Left-breast mammogram, CC. 48-year-old patient.
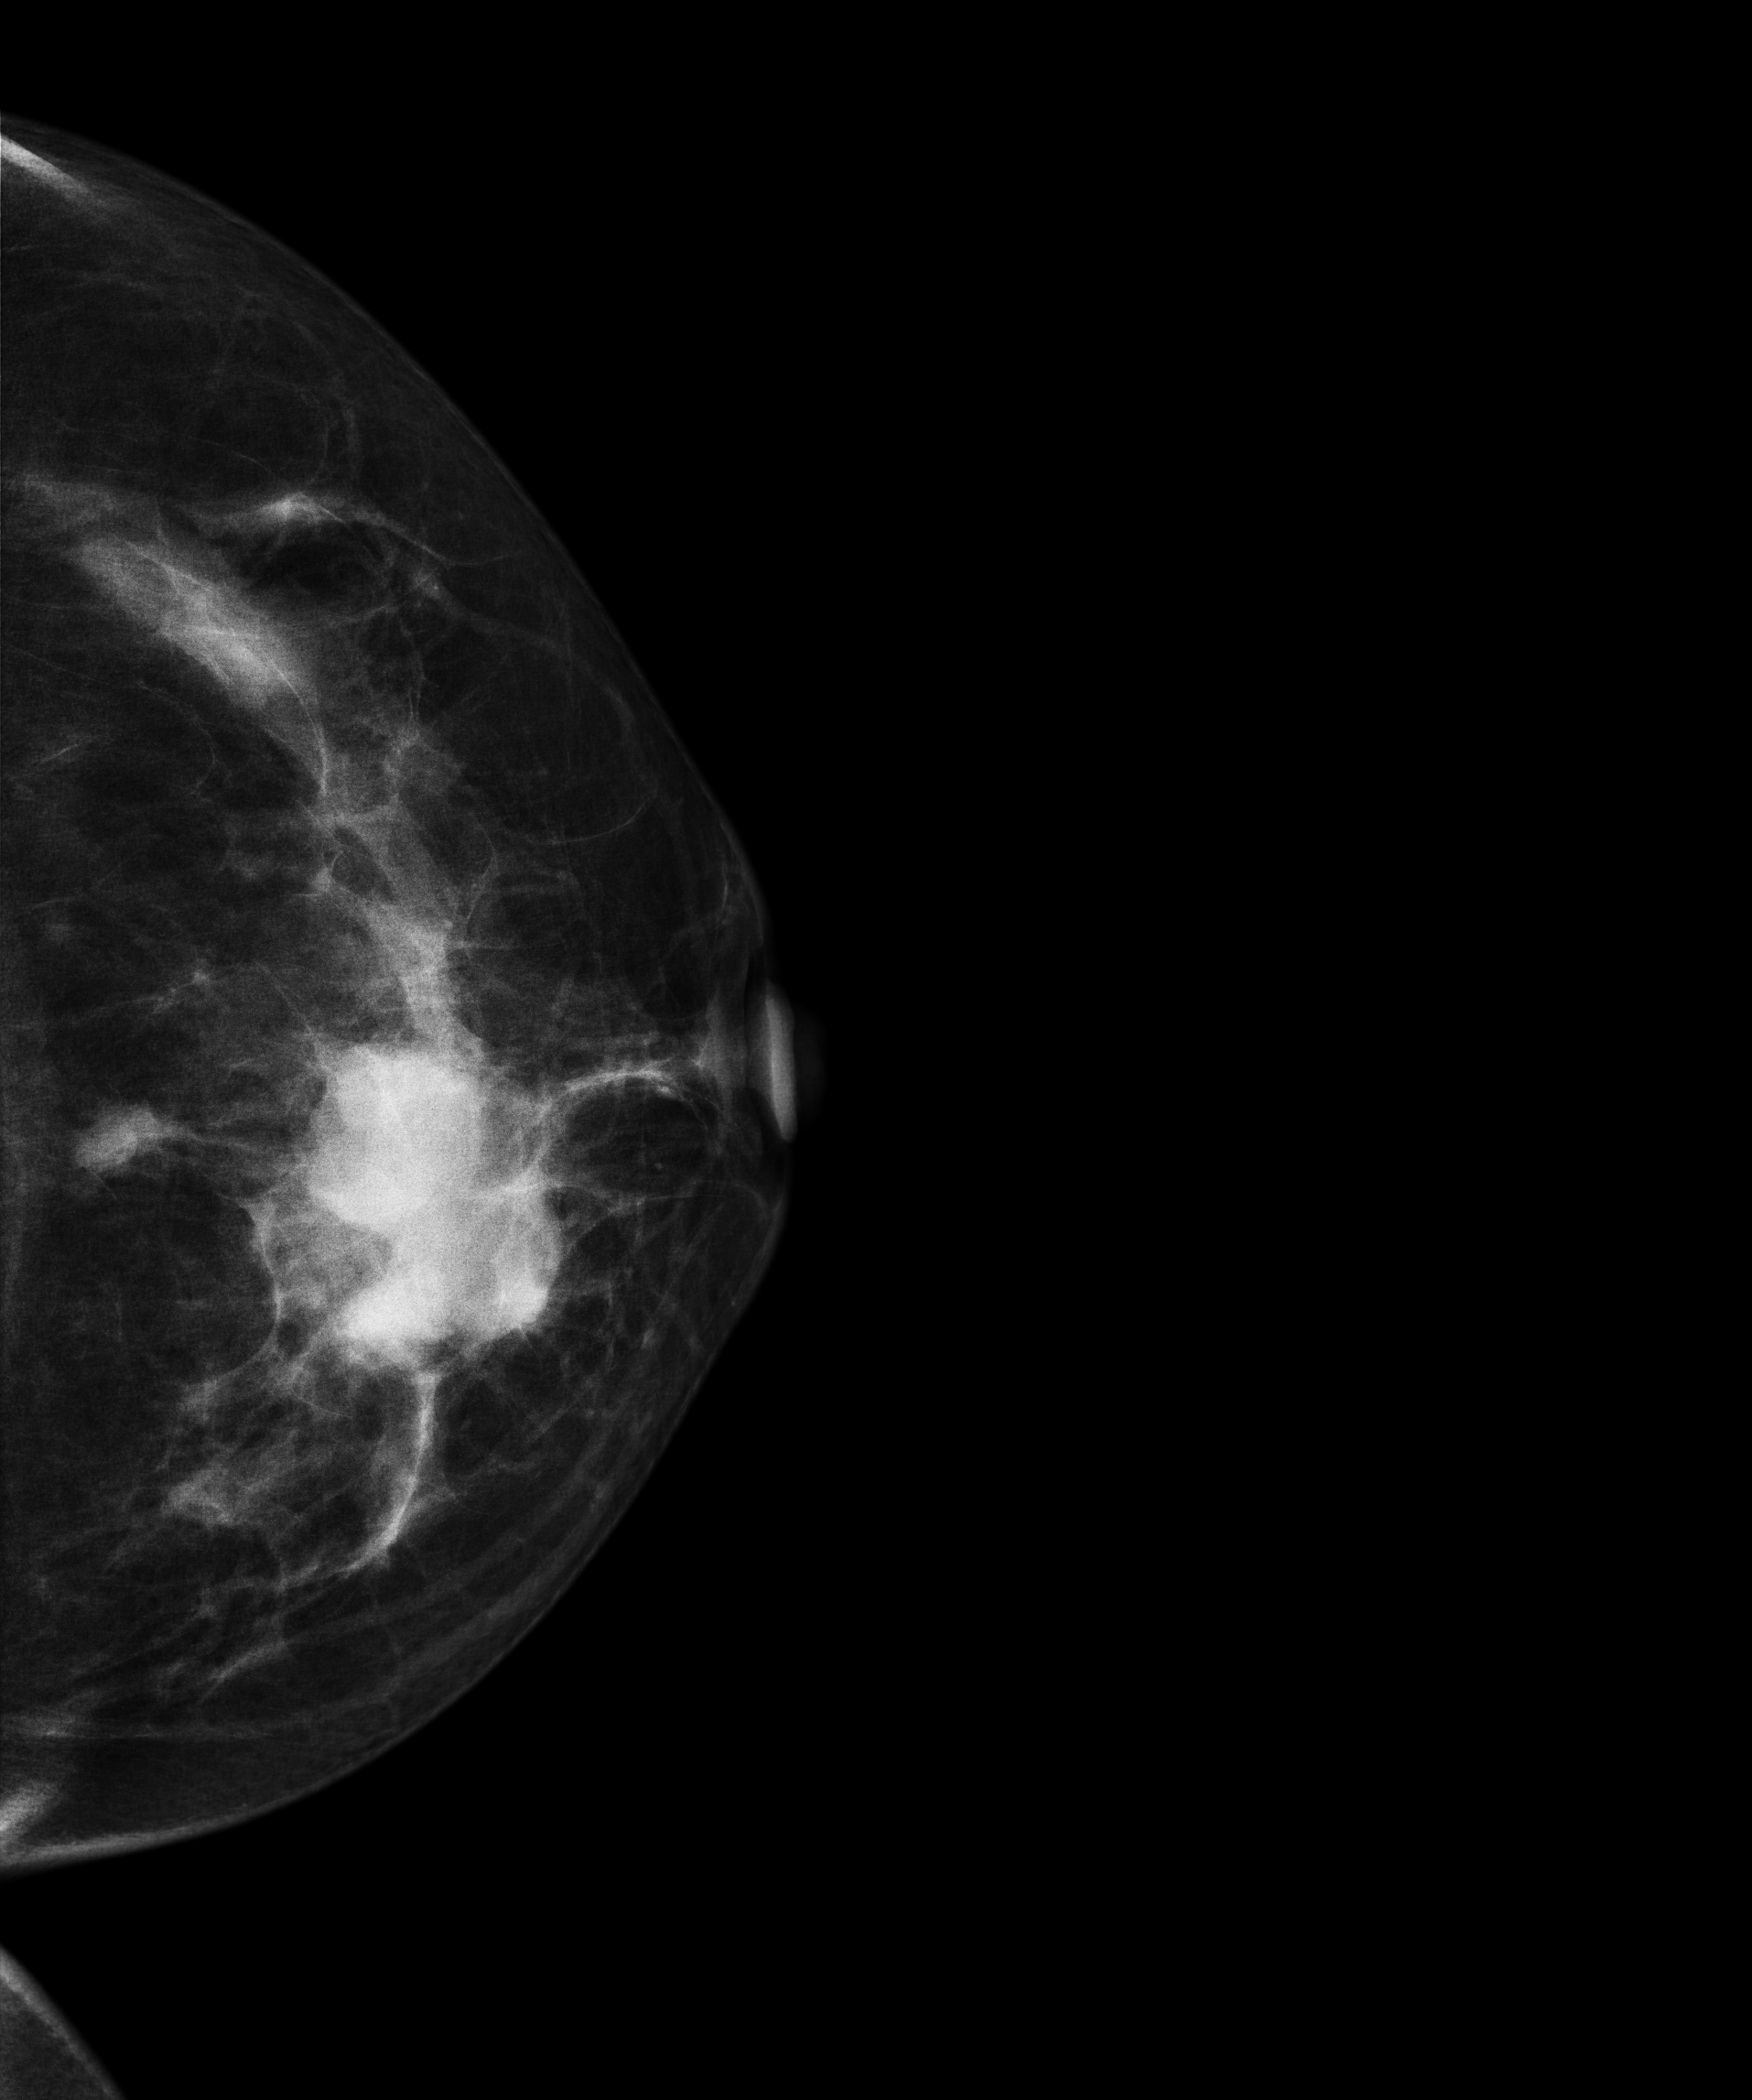
This breast has a mass, pathology-confirmed malignant. Molecular subtype: HER2-enriched.